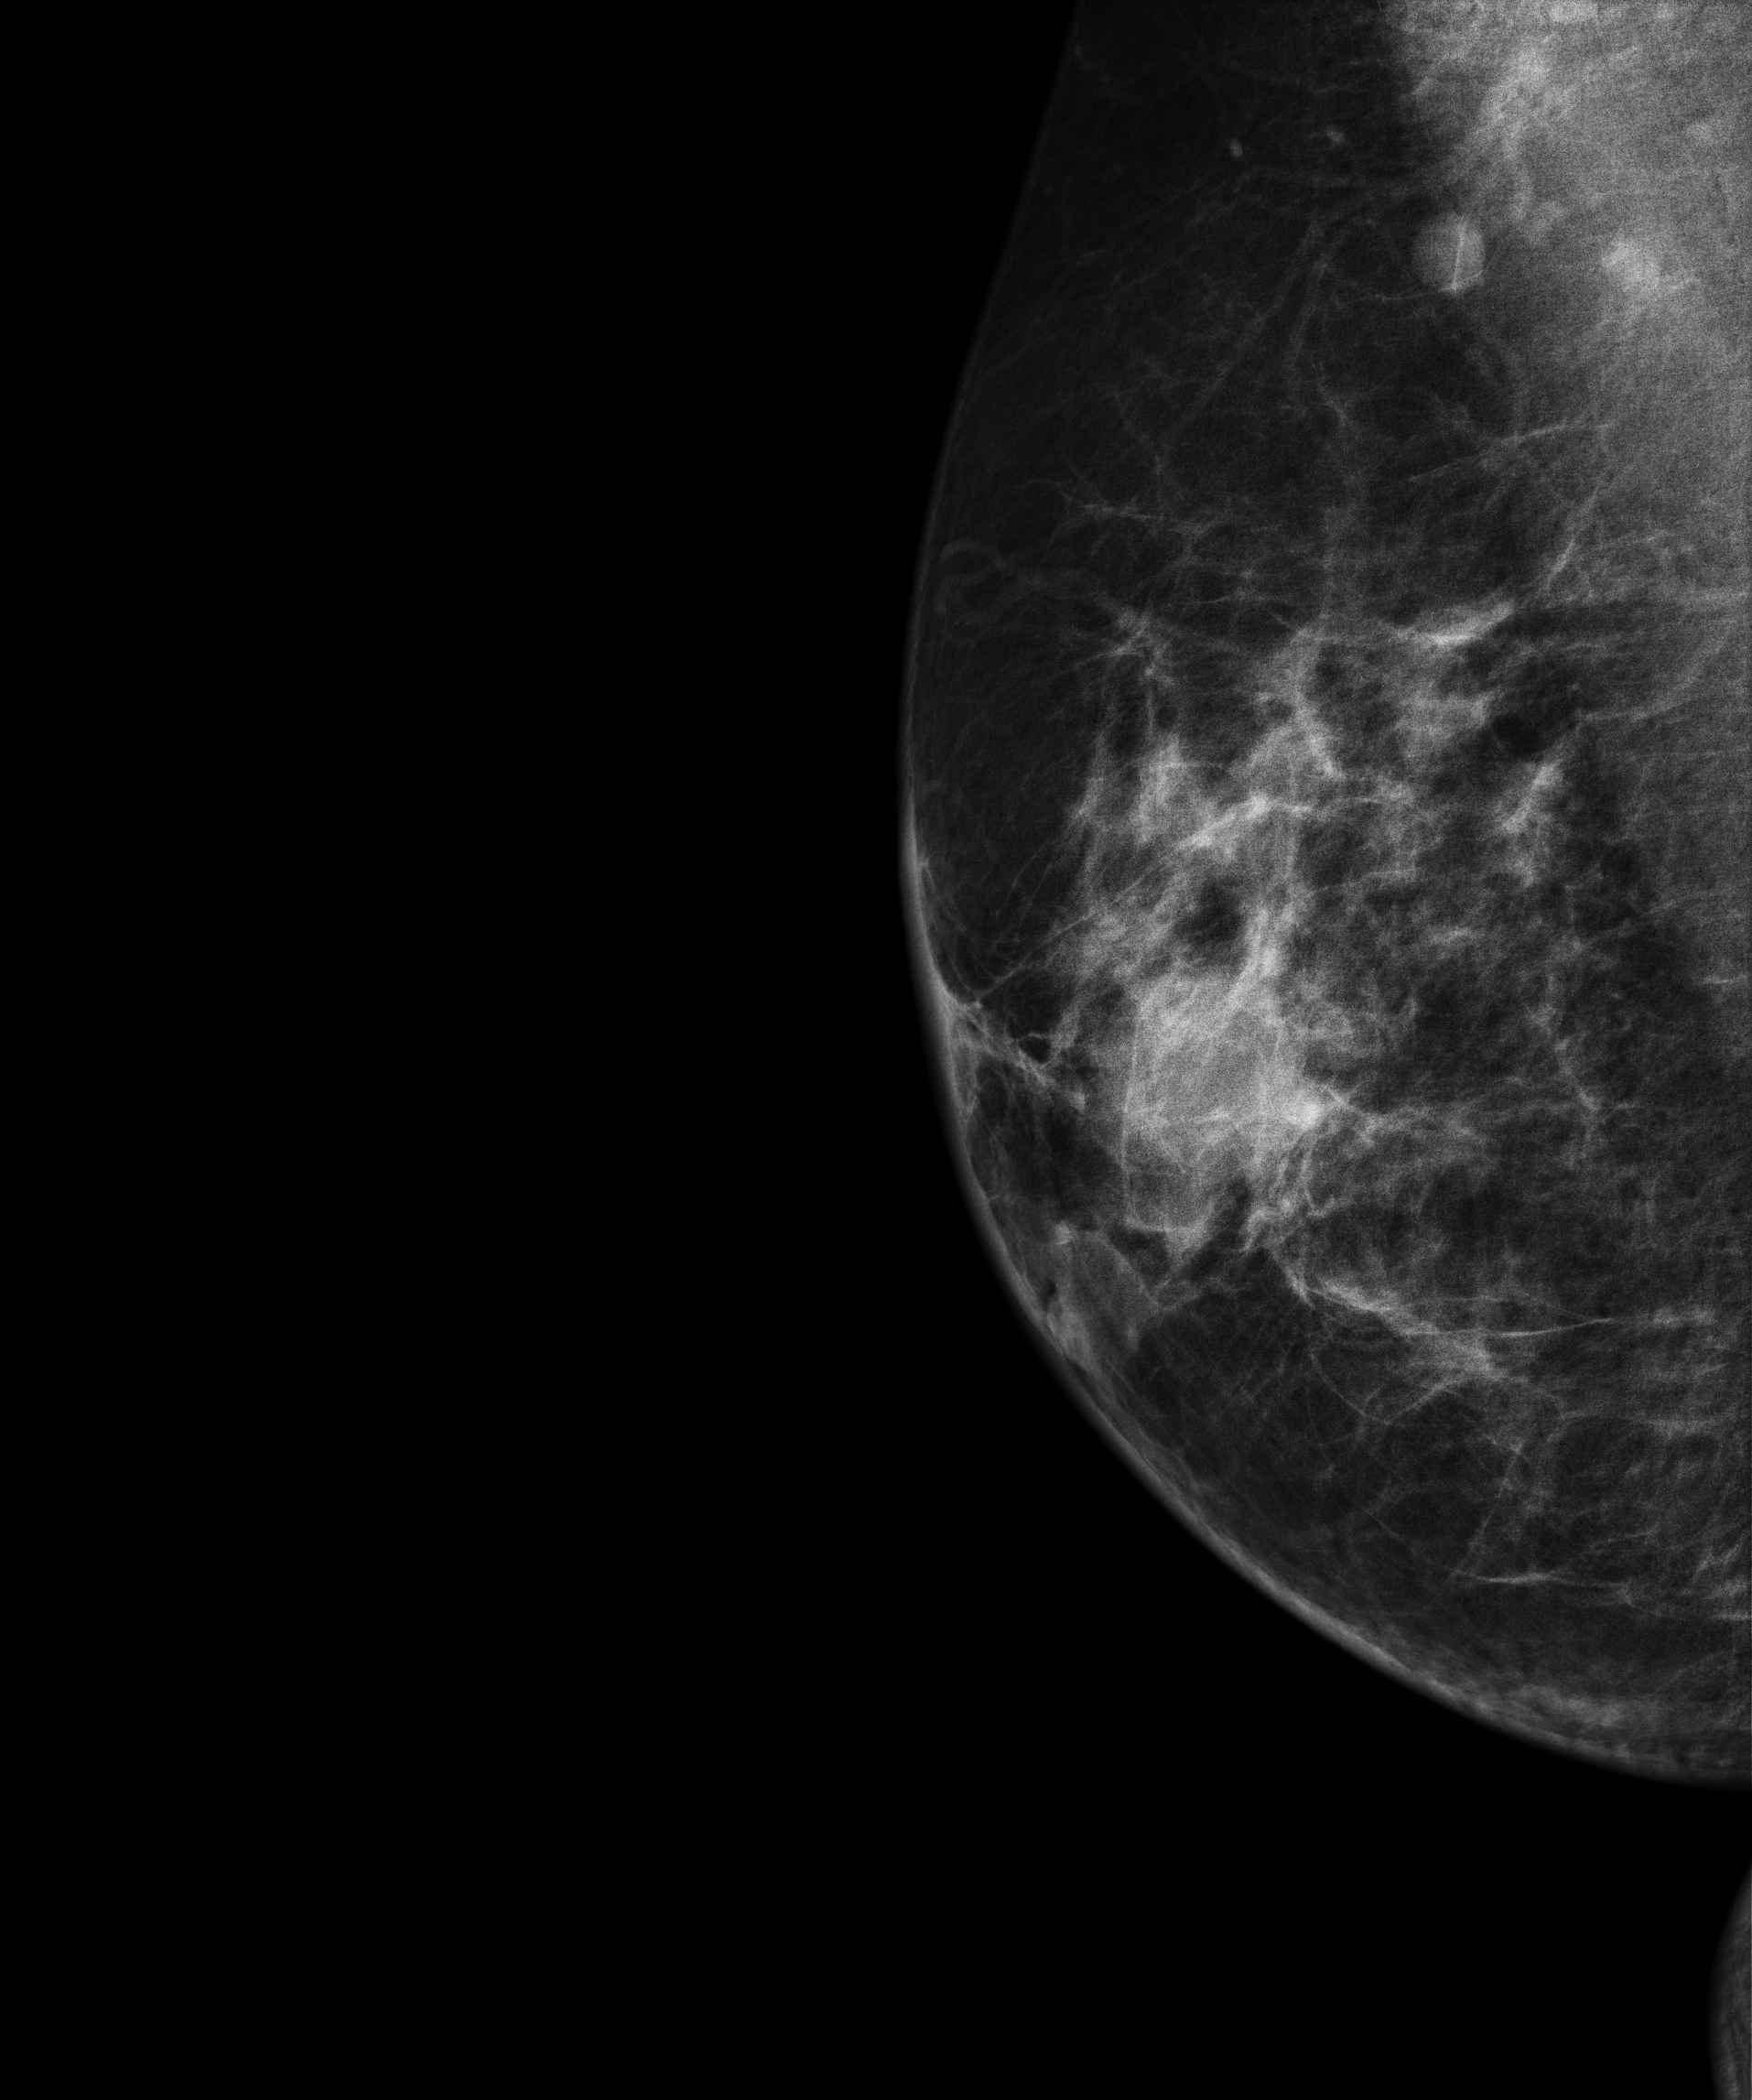
Mammogram, right breast, medio-lateral oblique view. 58 y/o patient.
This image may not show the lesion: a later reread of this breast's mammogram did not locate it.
This breast has a mass, pathology-confirmed benign.